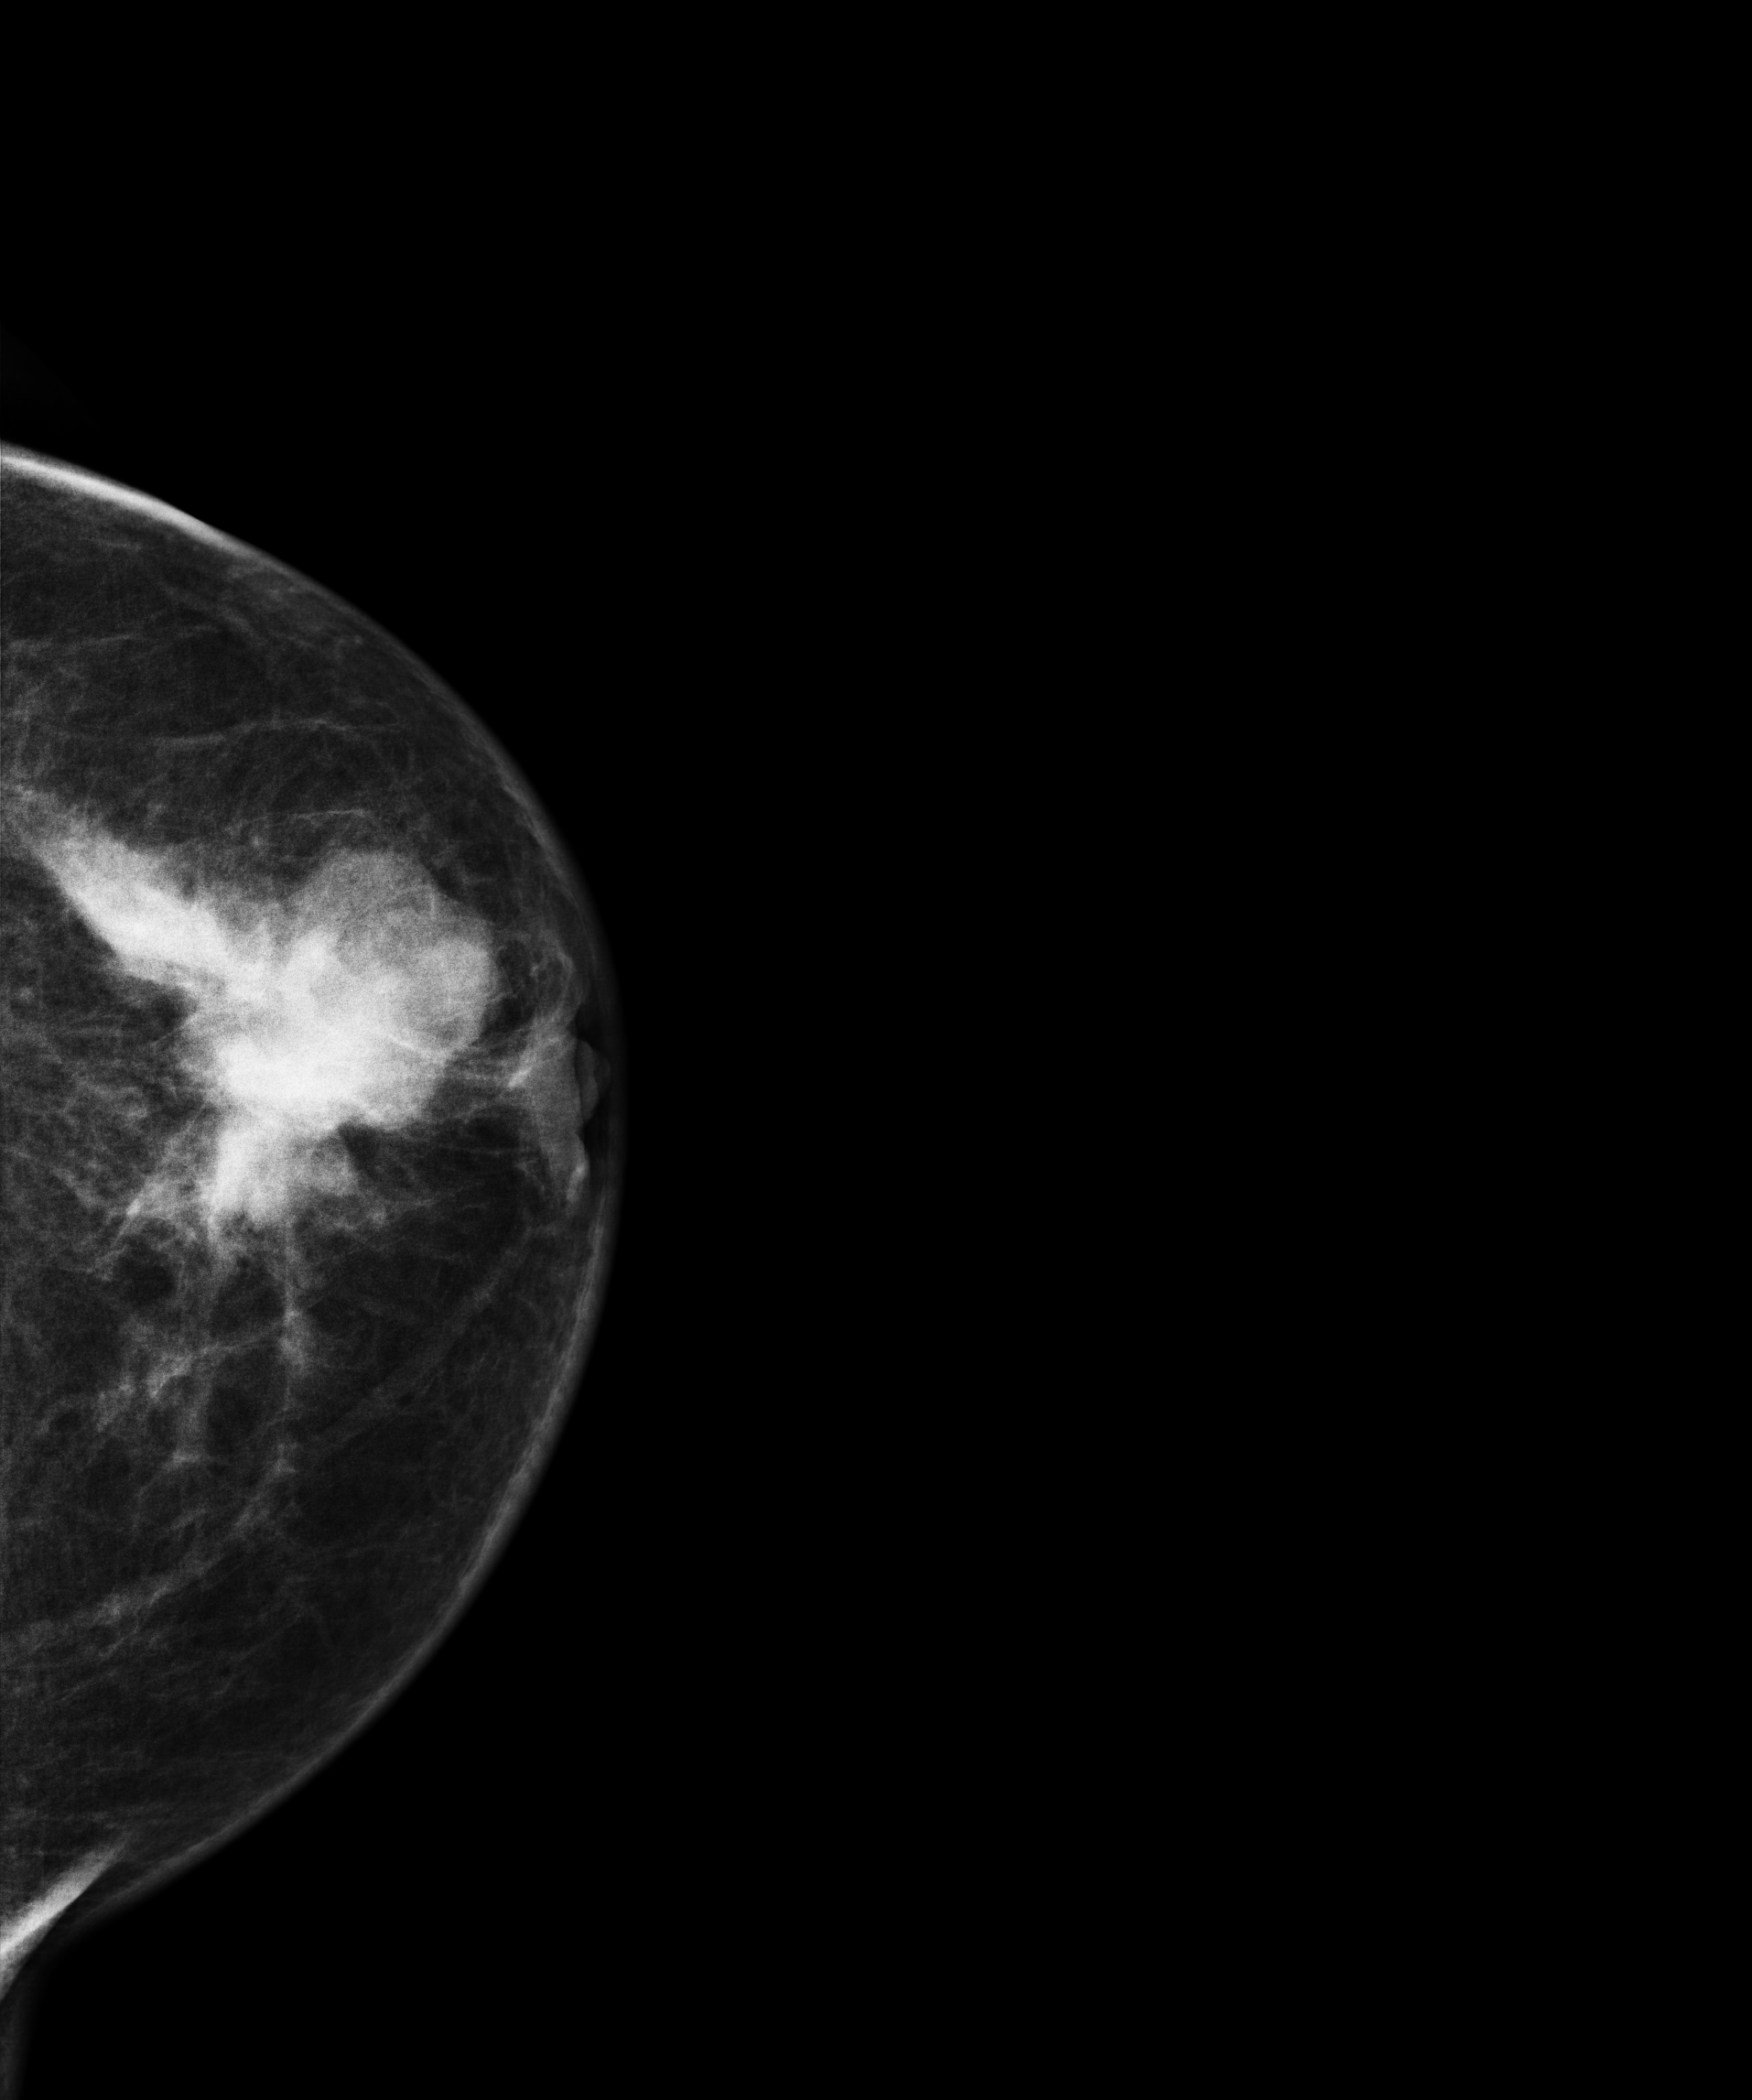
Digital mammography. Left breast, cranio-caudal projection. 61 y/o patient.
This breast has a mass, biopsy-proven malignant. Molecular subtype: triple-negative.